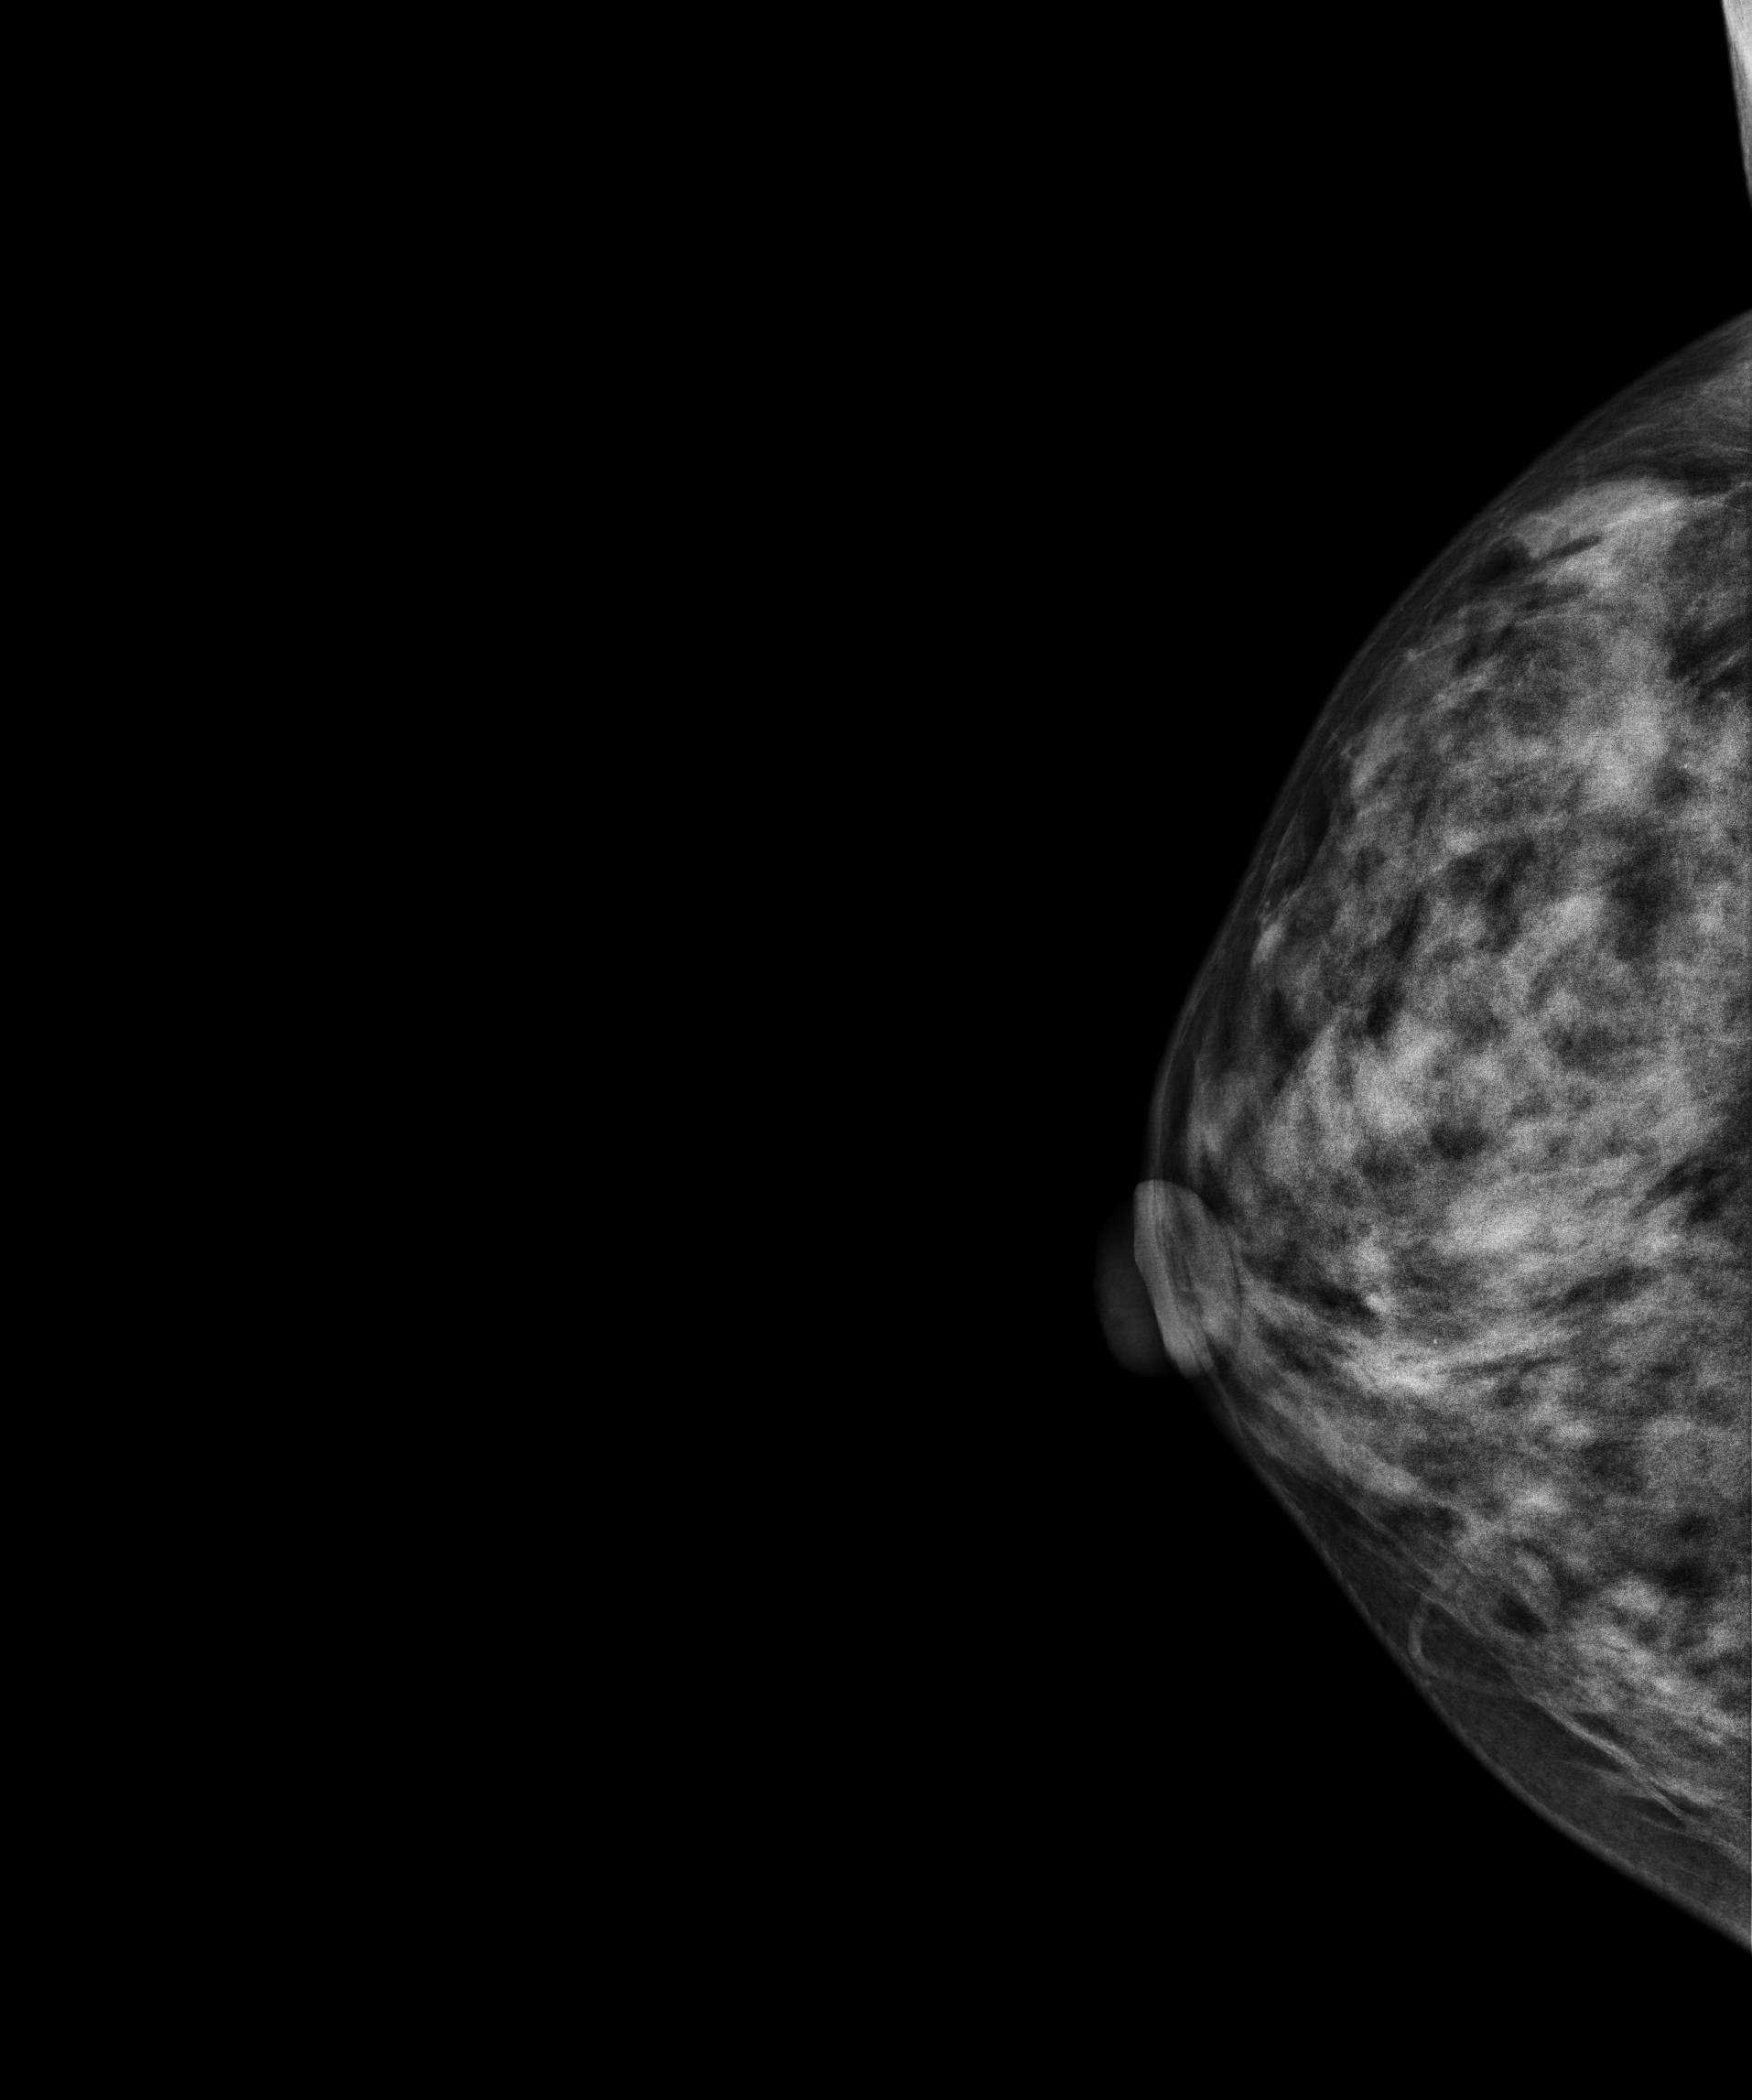
Right-breast mammogram, CC. 32 y/o patient.
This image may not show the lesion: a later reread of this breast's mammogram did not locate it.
This breast has a mass, biopsy-proven malignant.